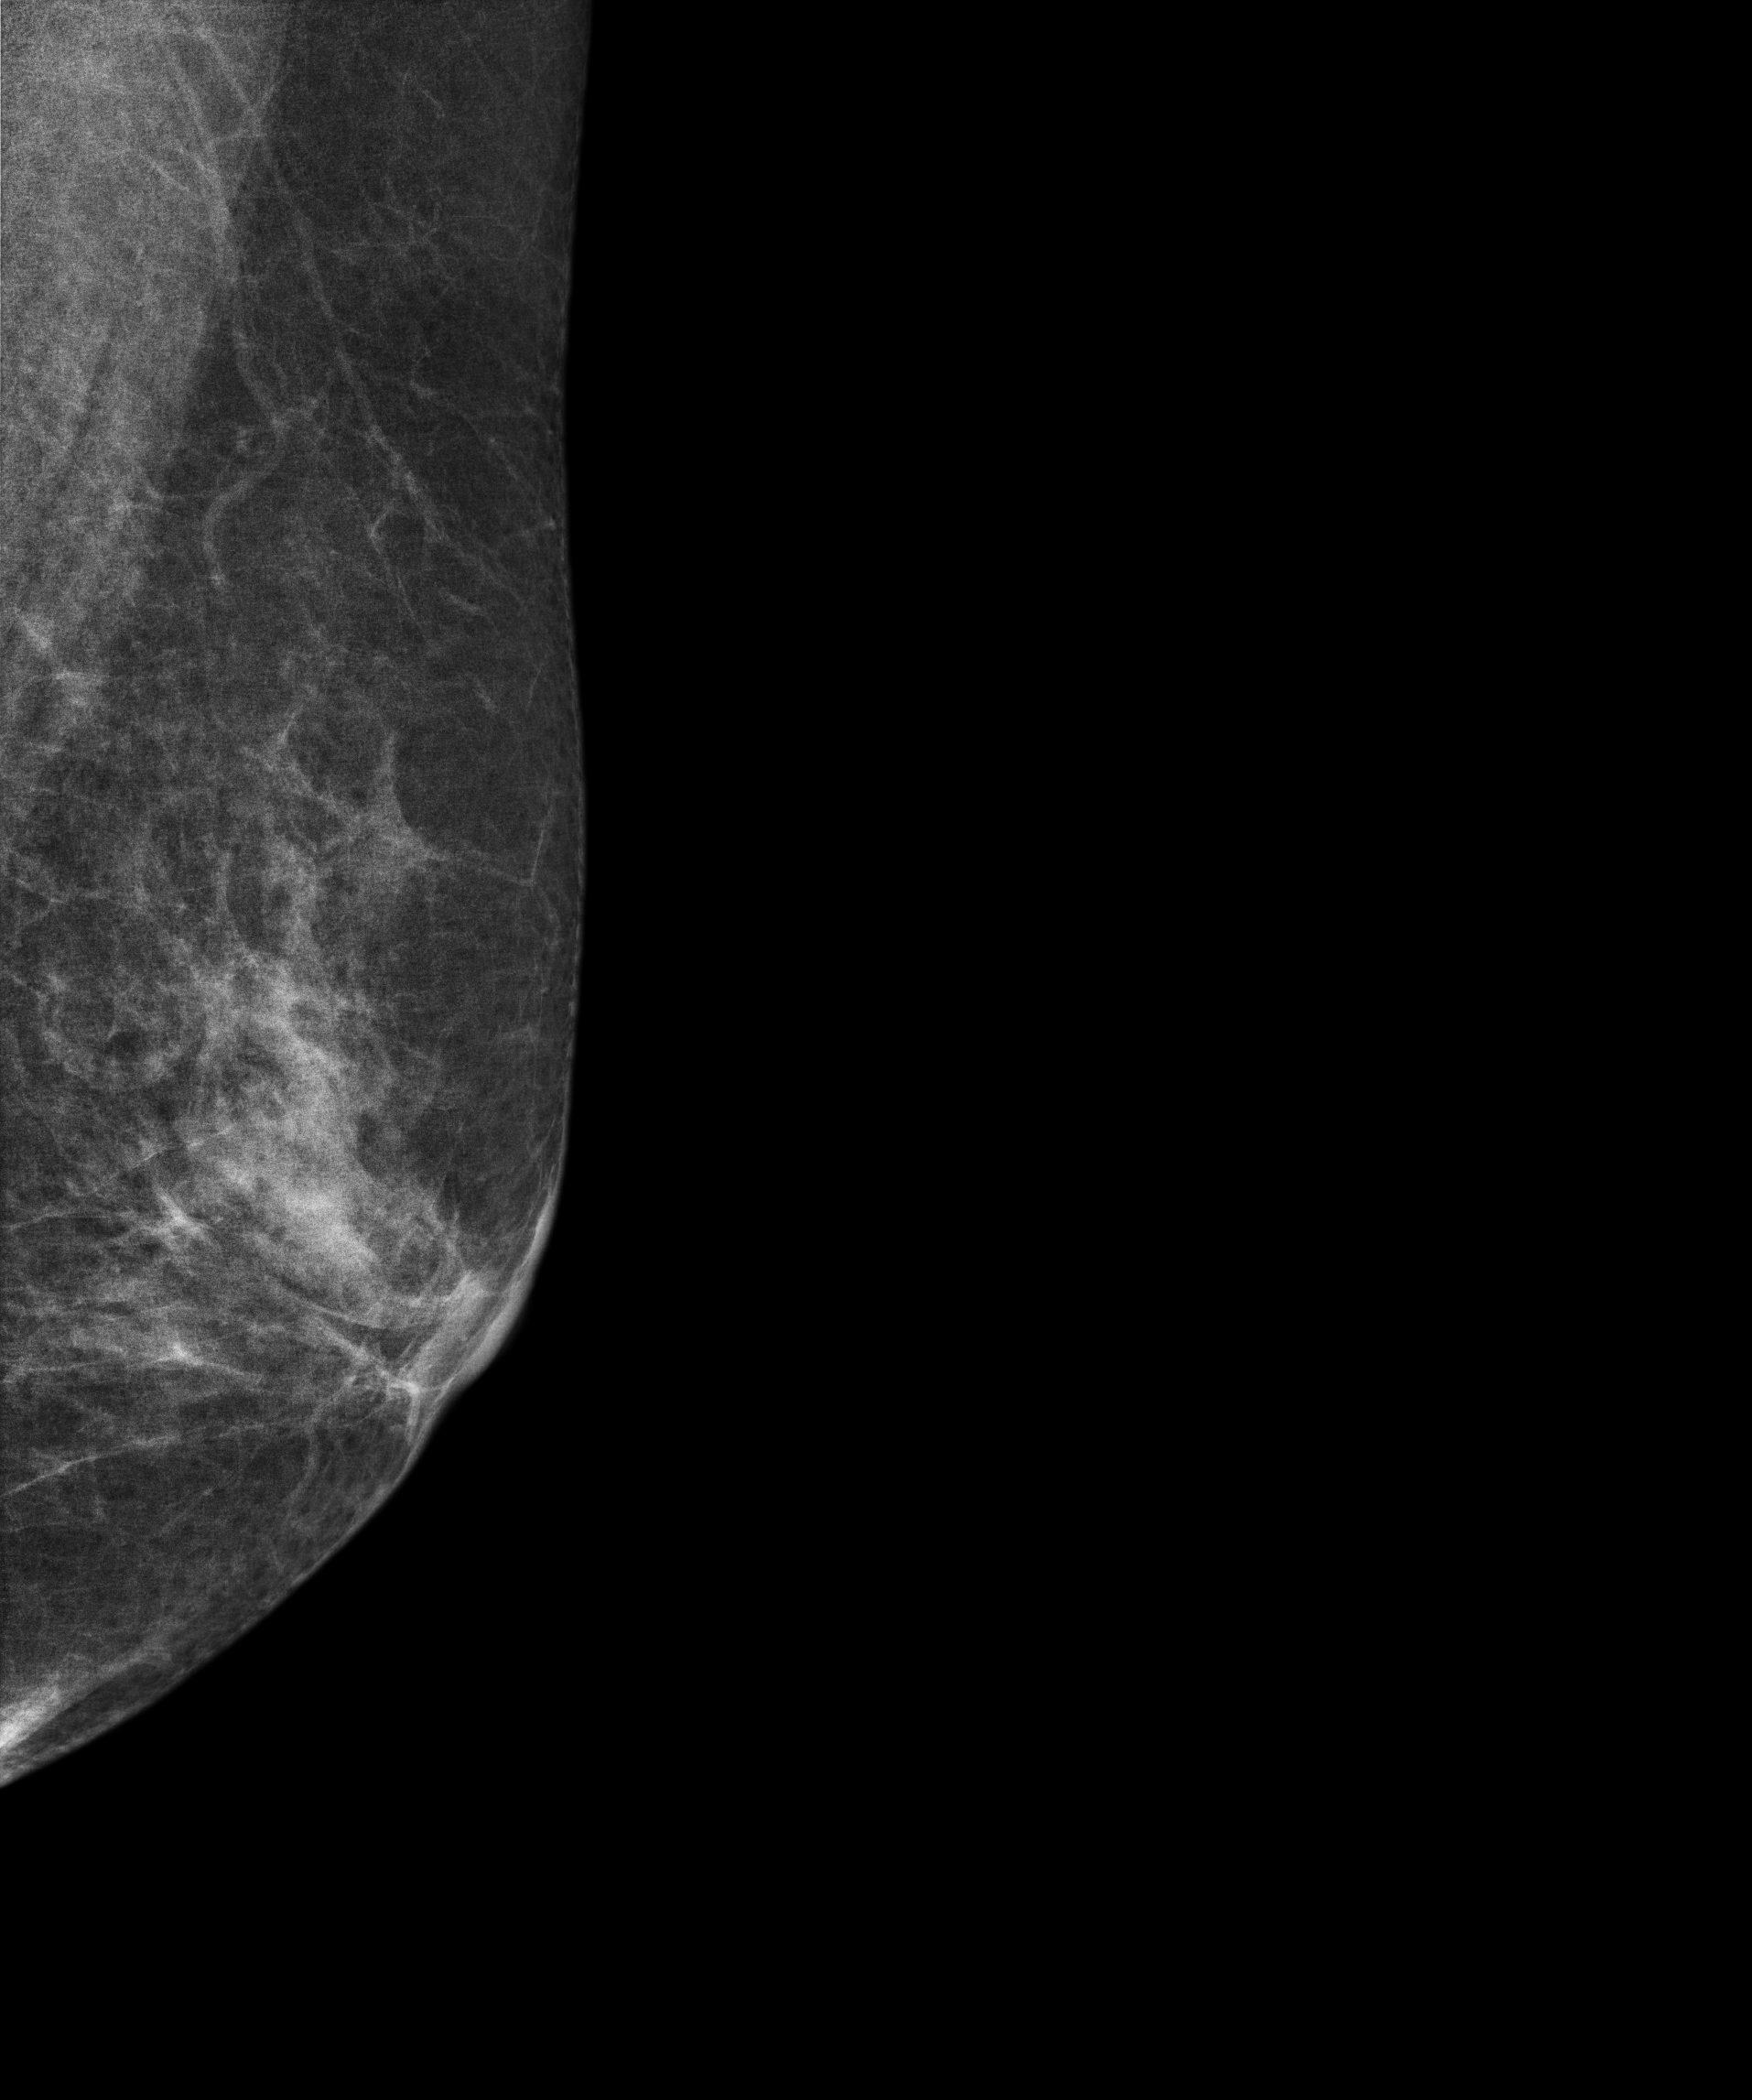
Mammogram, left breast, MLO view. Patient age 61.
Contralateral breast — no documented abnormality on this side.